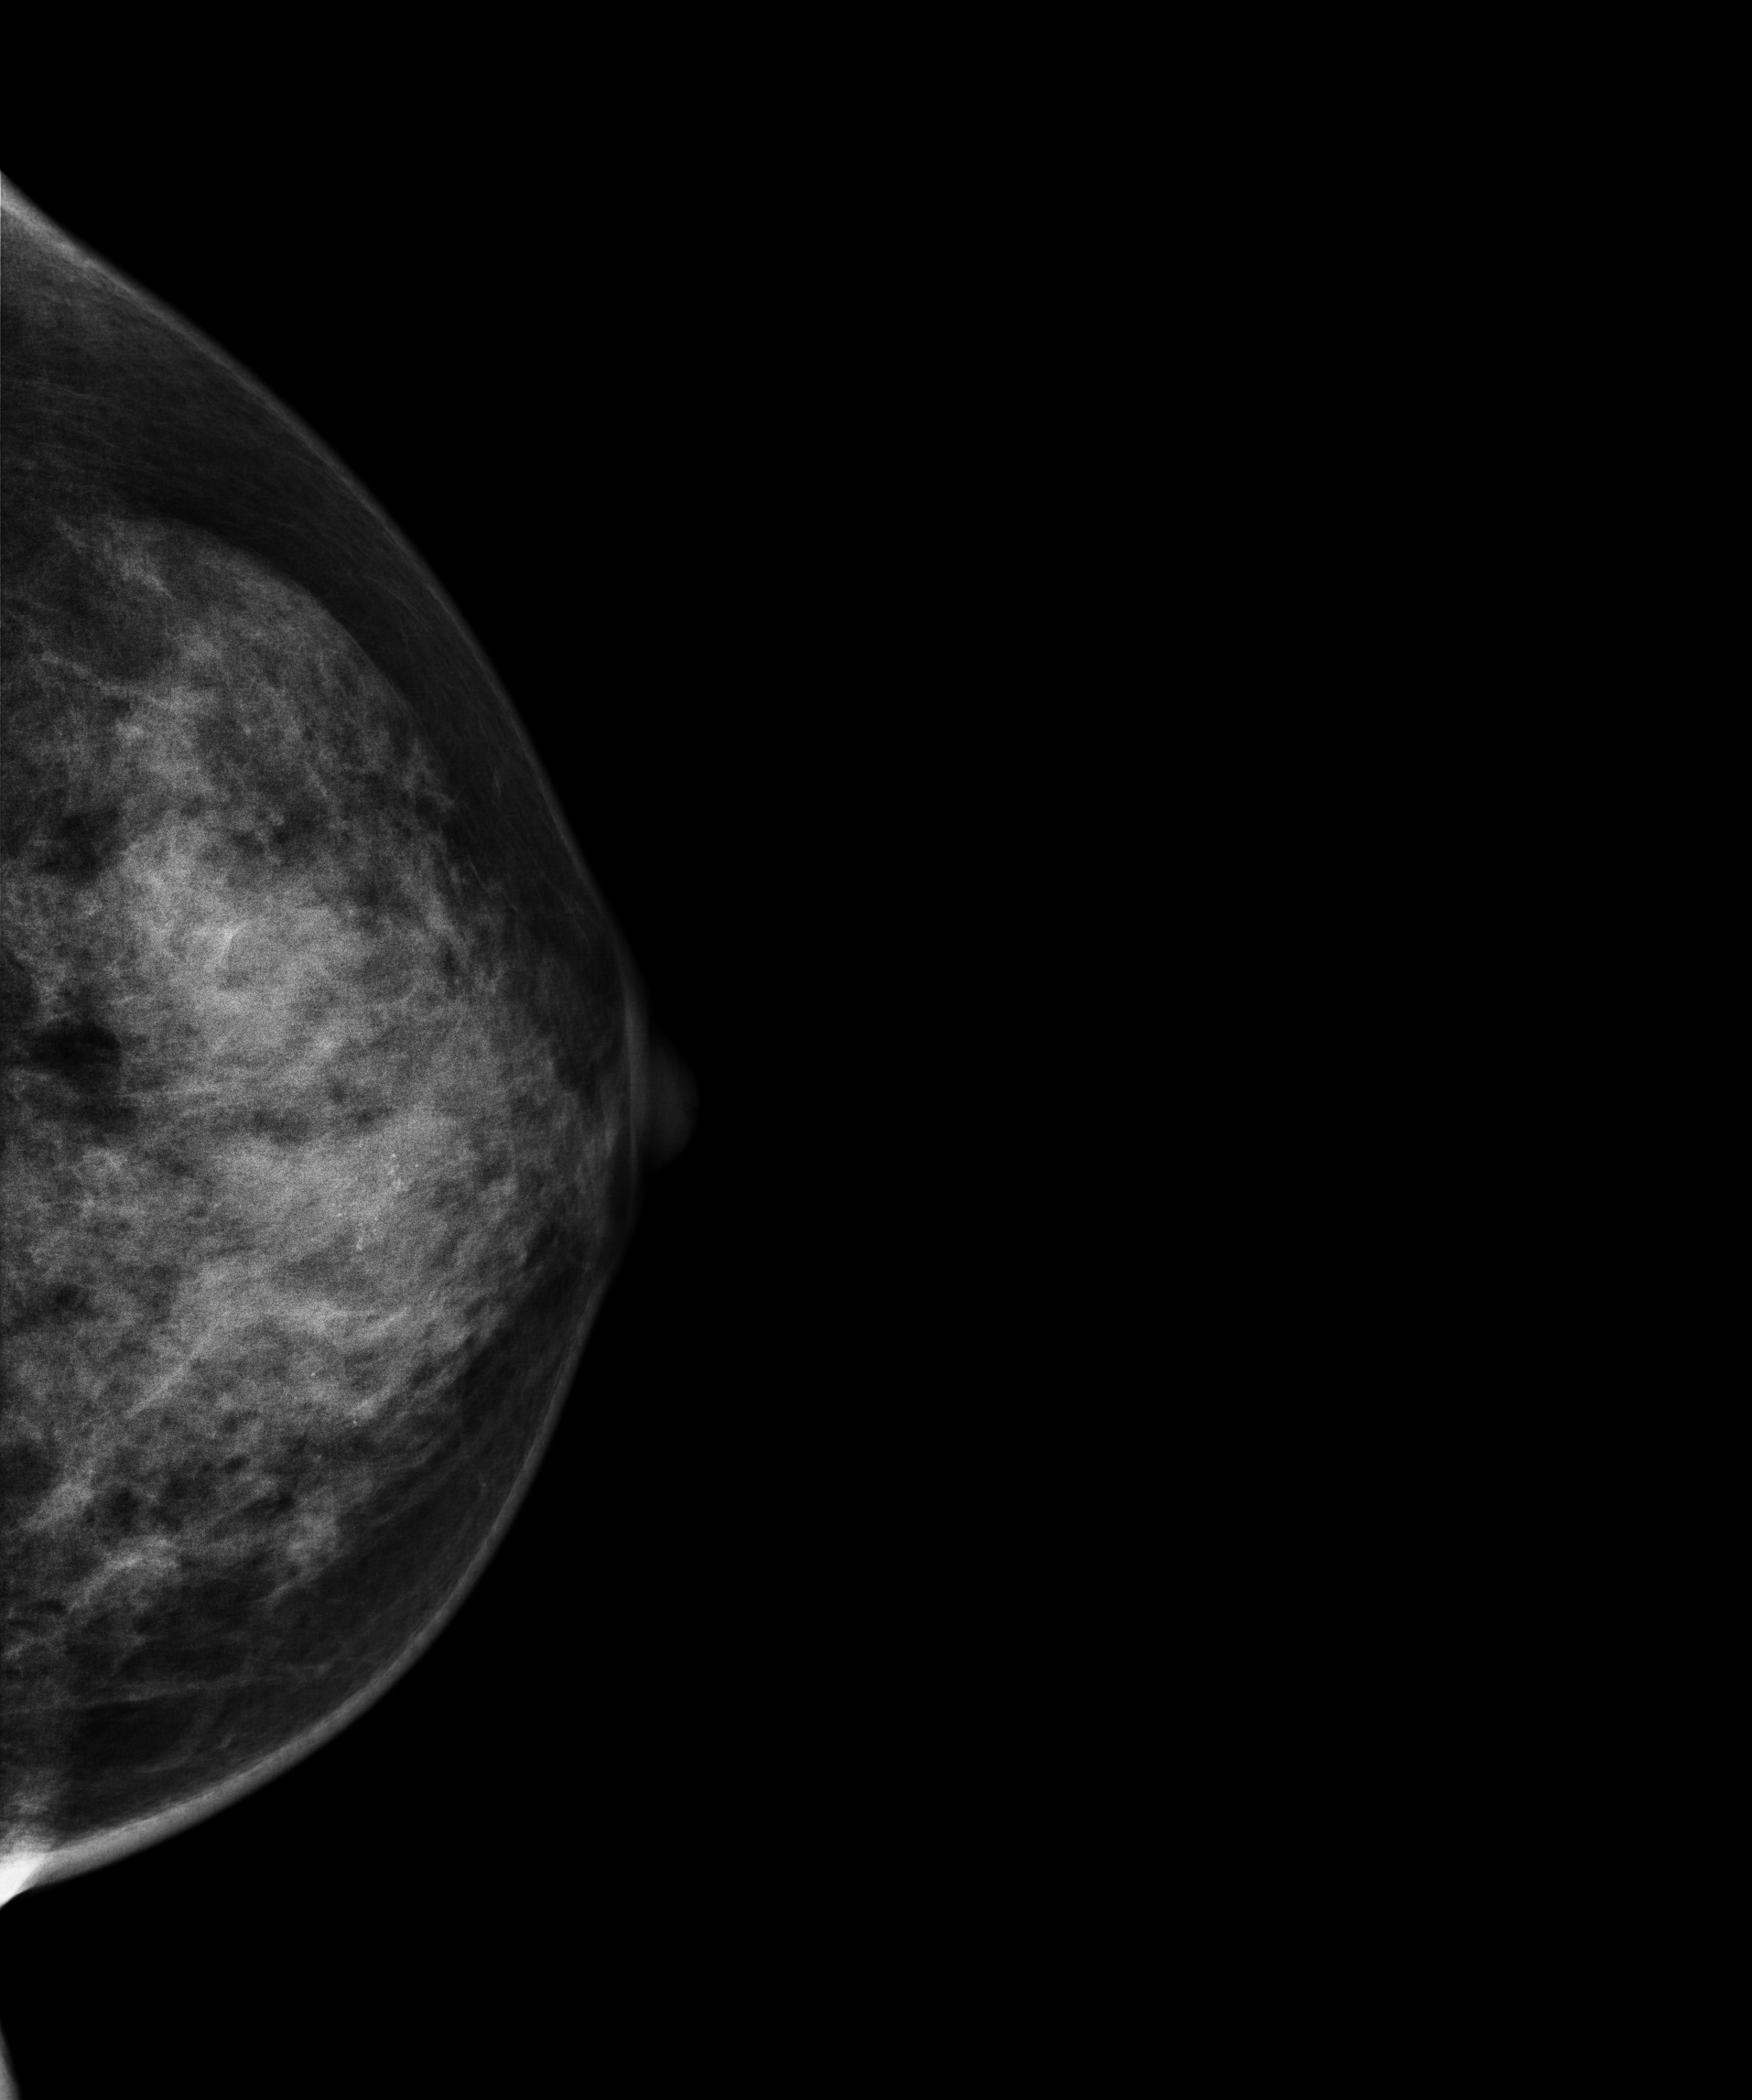
Left-breast mammogram, CC. Patient age 47.
This breast has calcifications, biopsy-confirmed malignant.